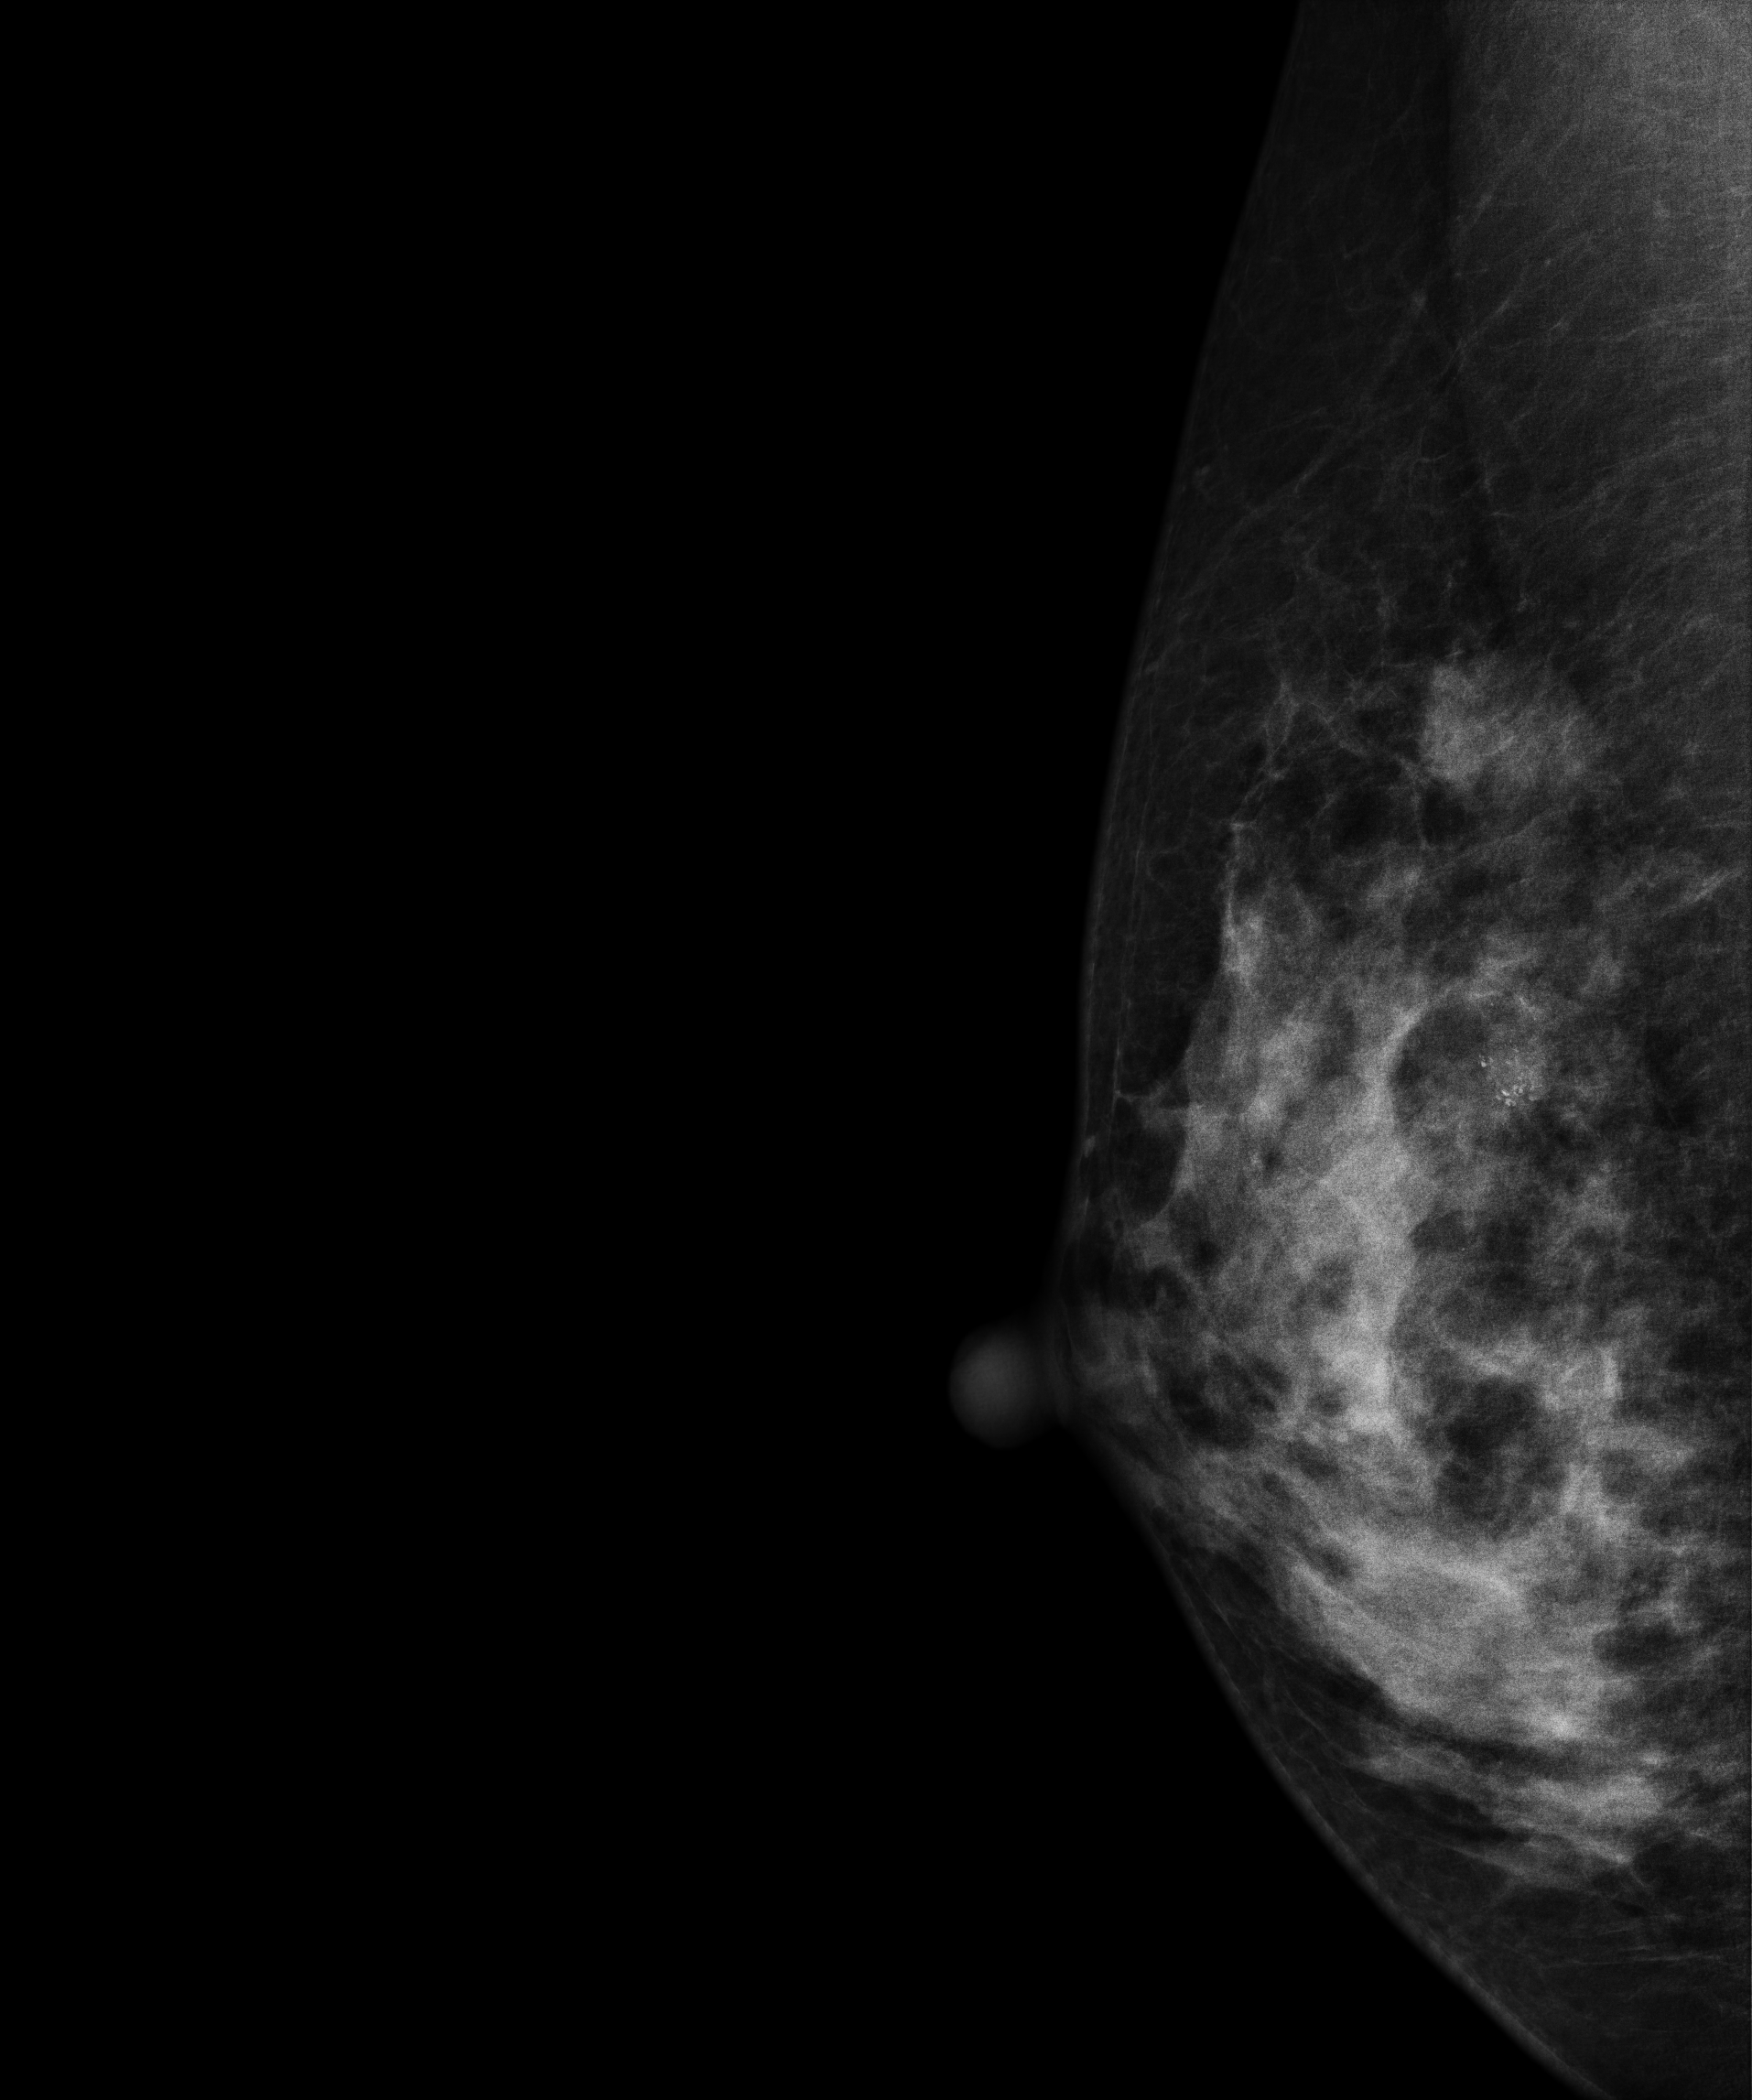
Digital mammography. Right breast, medio-lateral oblique projection. 47-year-old patient.
This breast has calcifications, pathology-confirmed malignant.